Left-breast mammogram, medio-lateral oblique. 58-year-old patient.
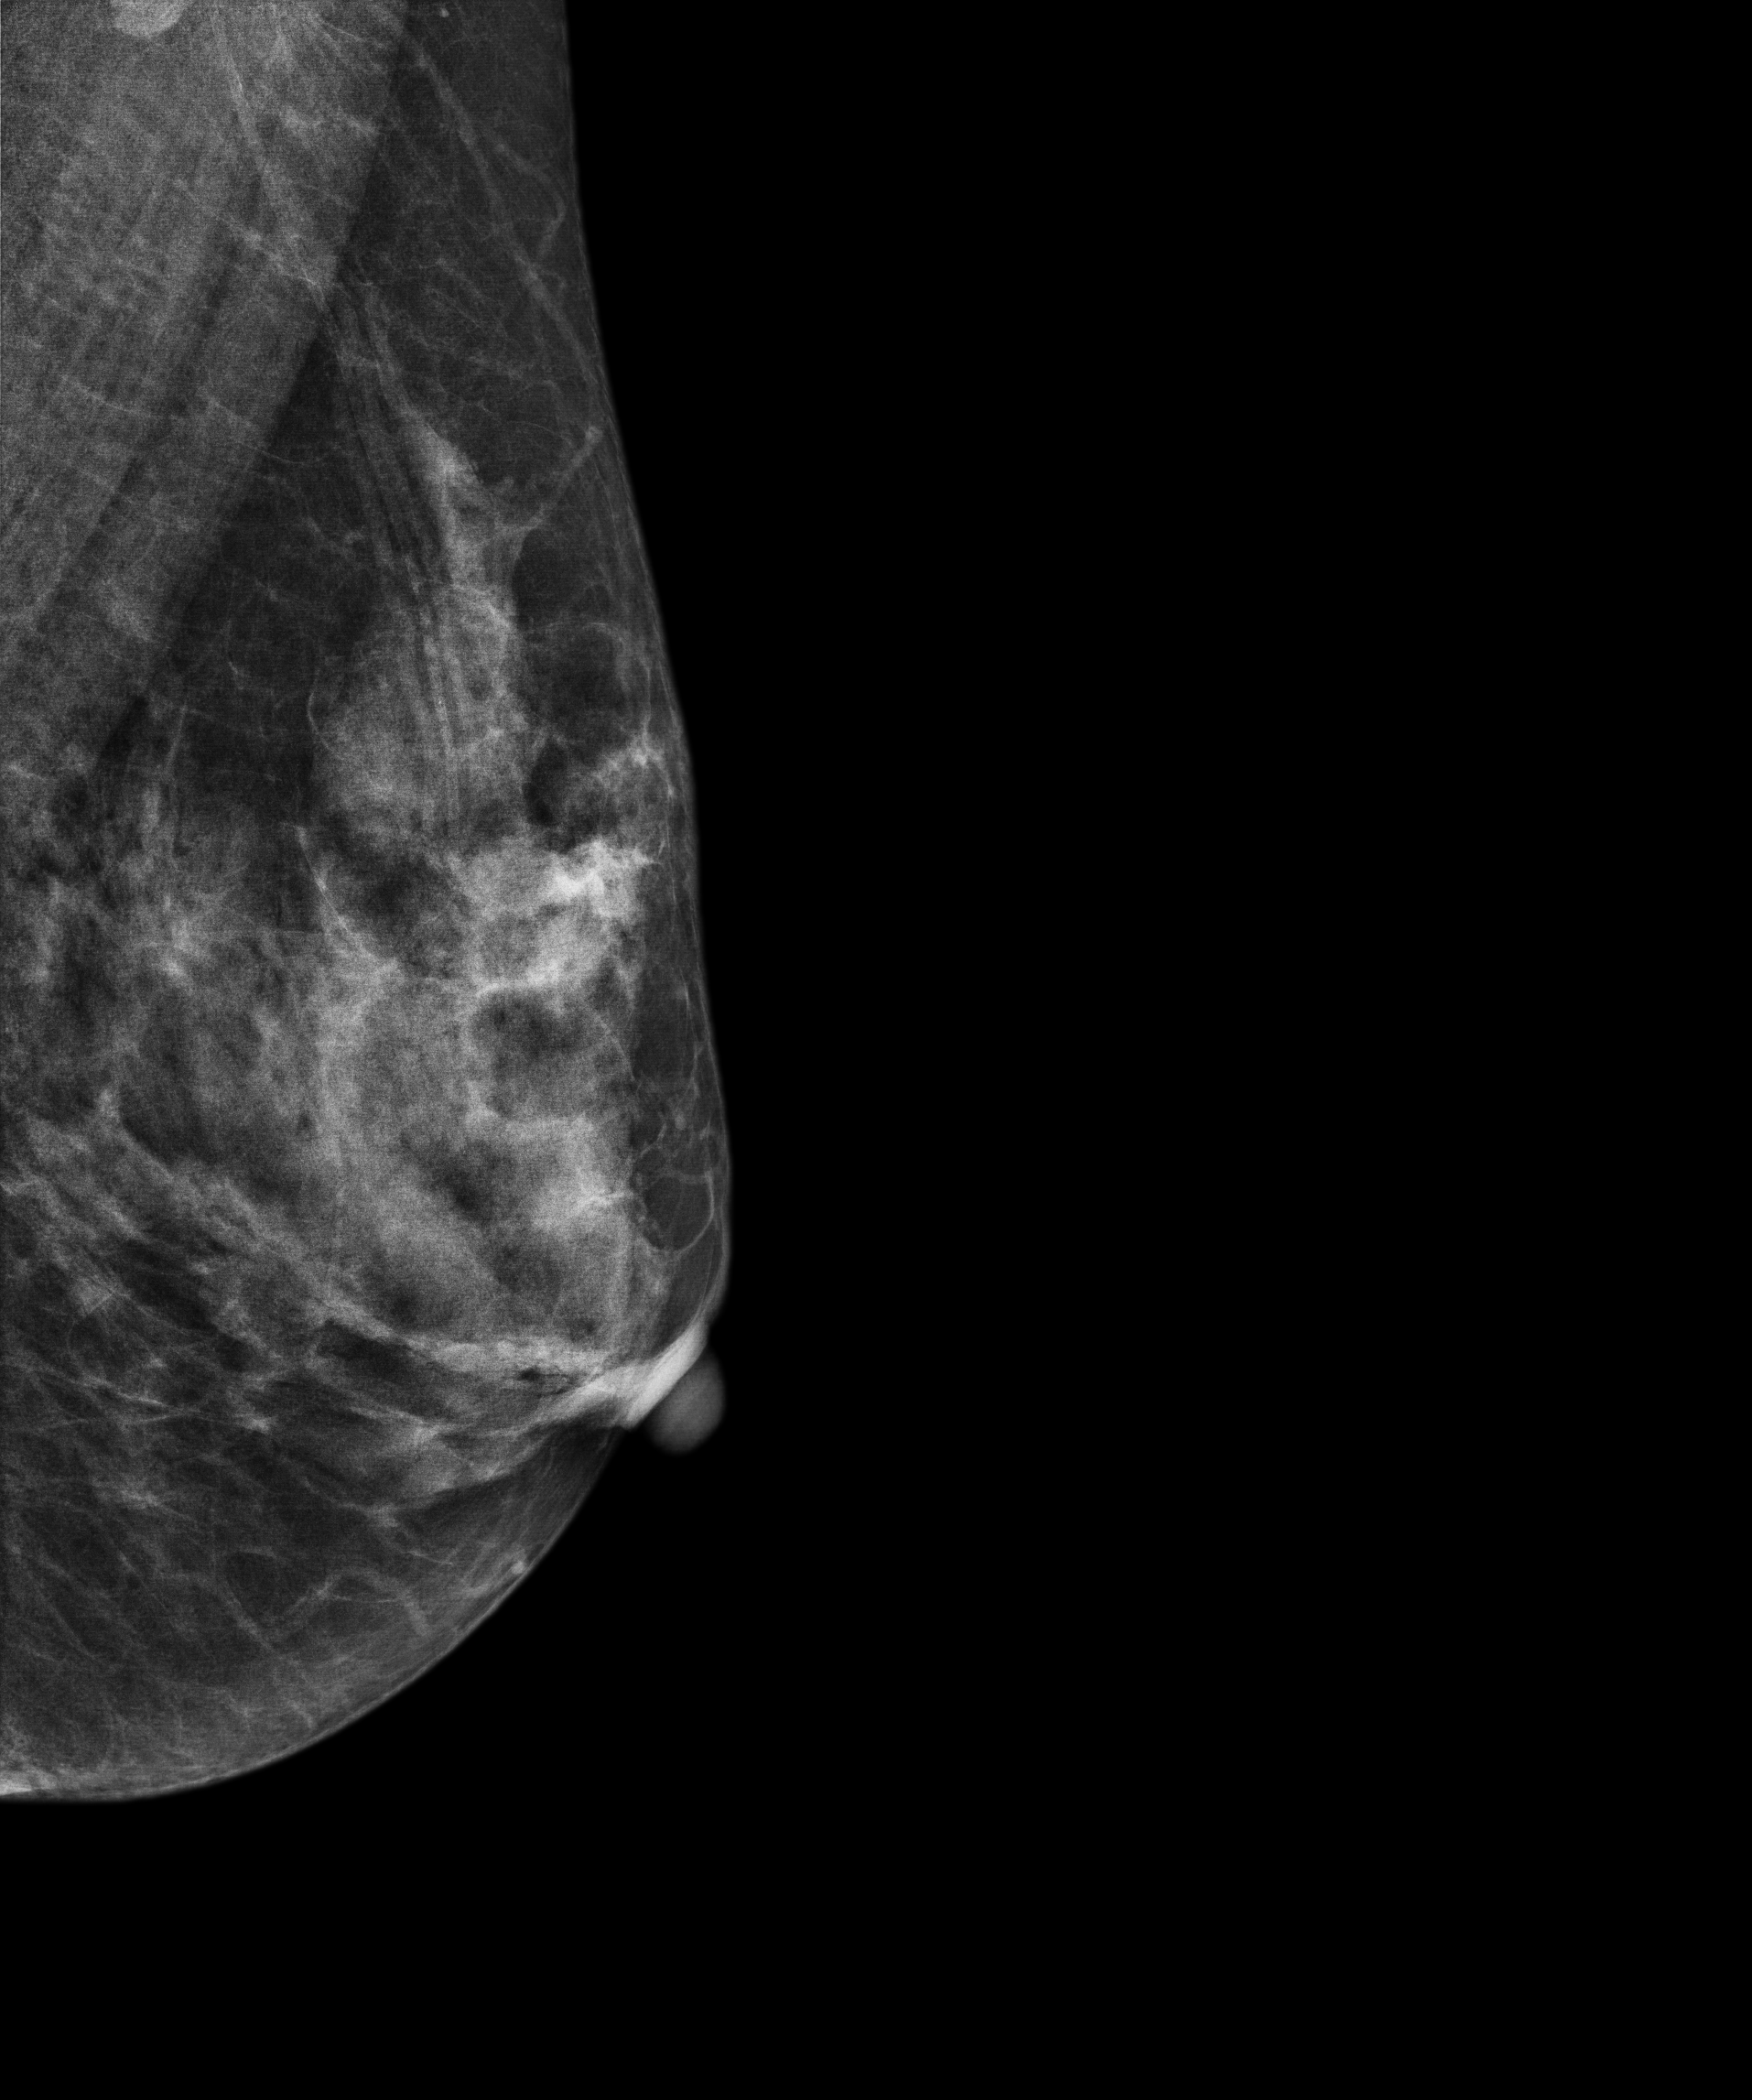
This breast has a mass, biopsy-confirmed malignant. Molecular subtype: triple-negative.